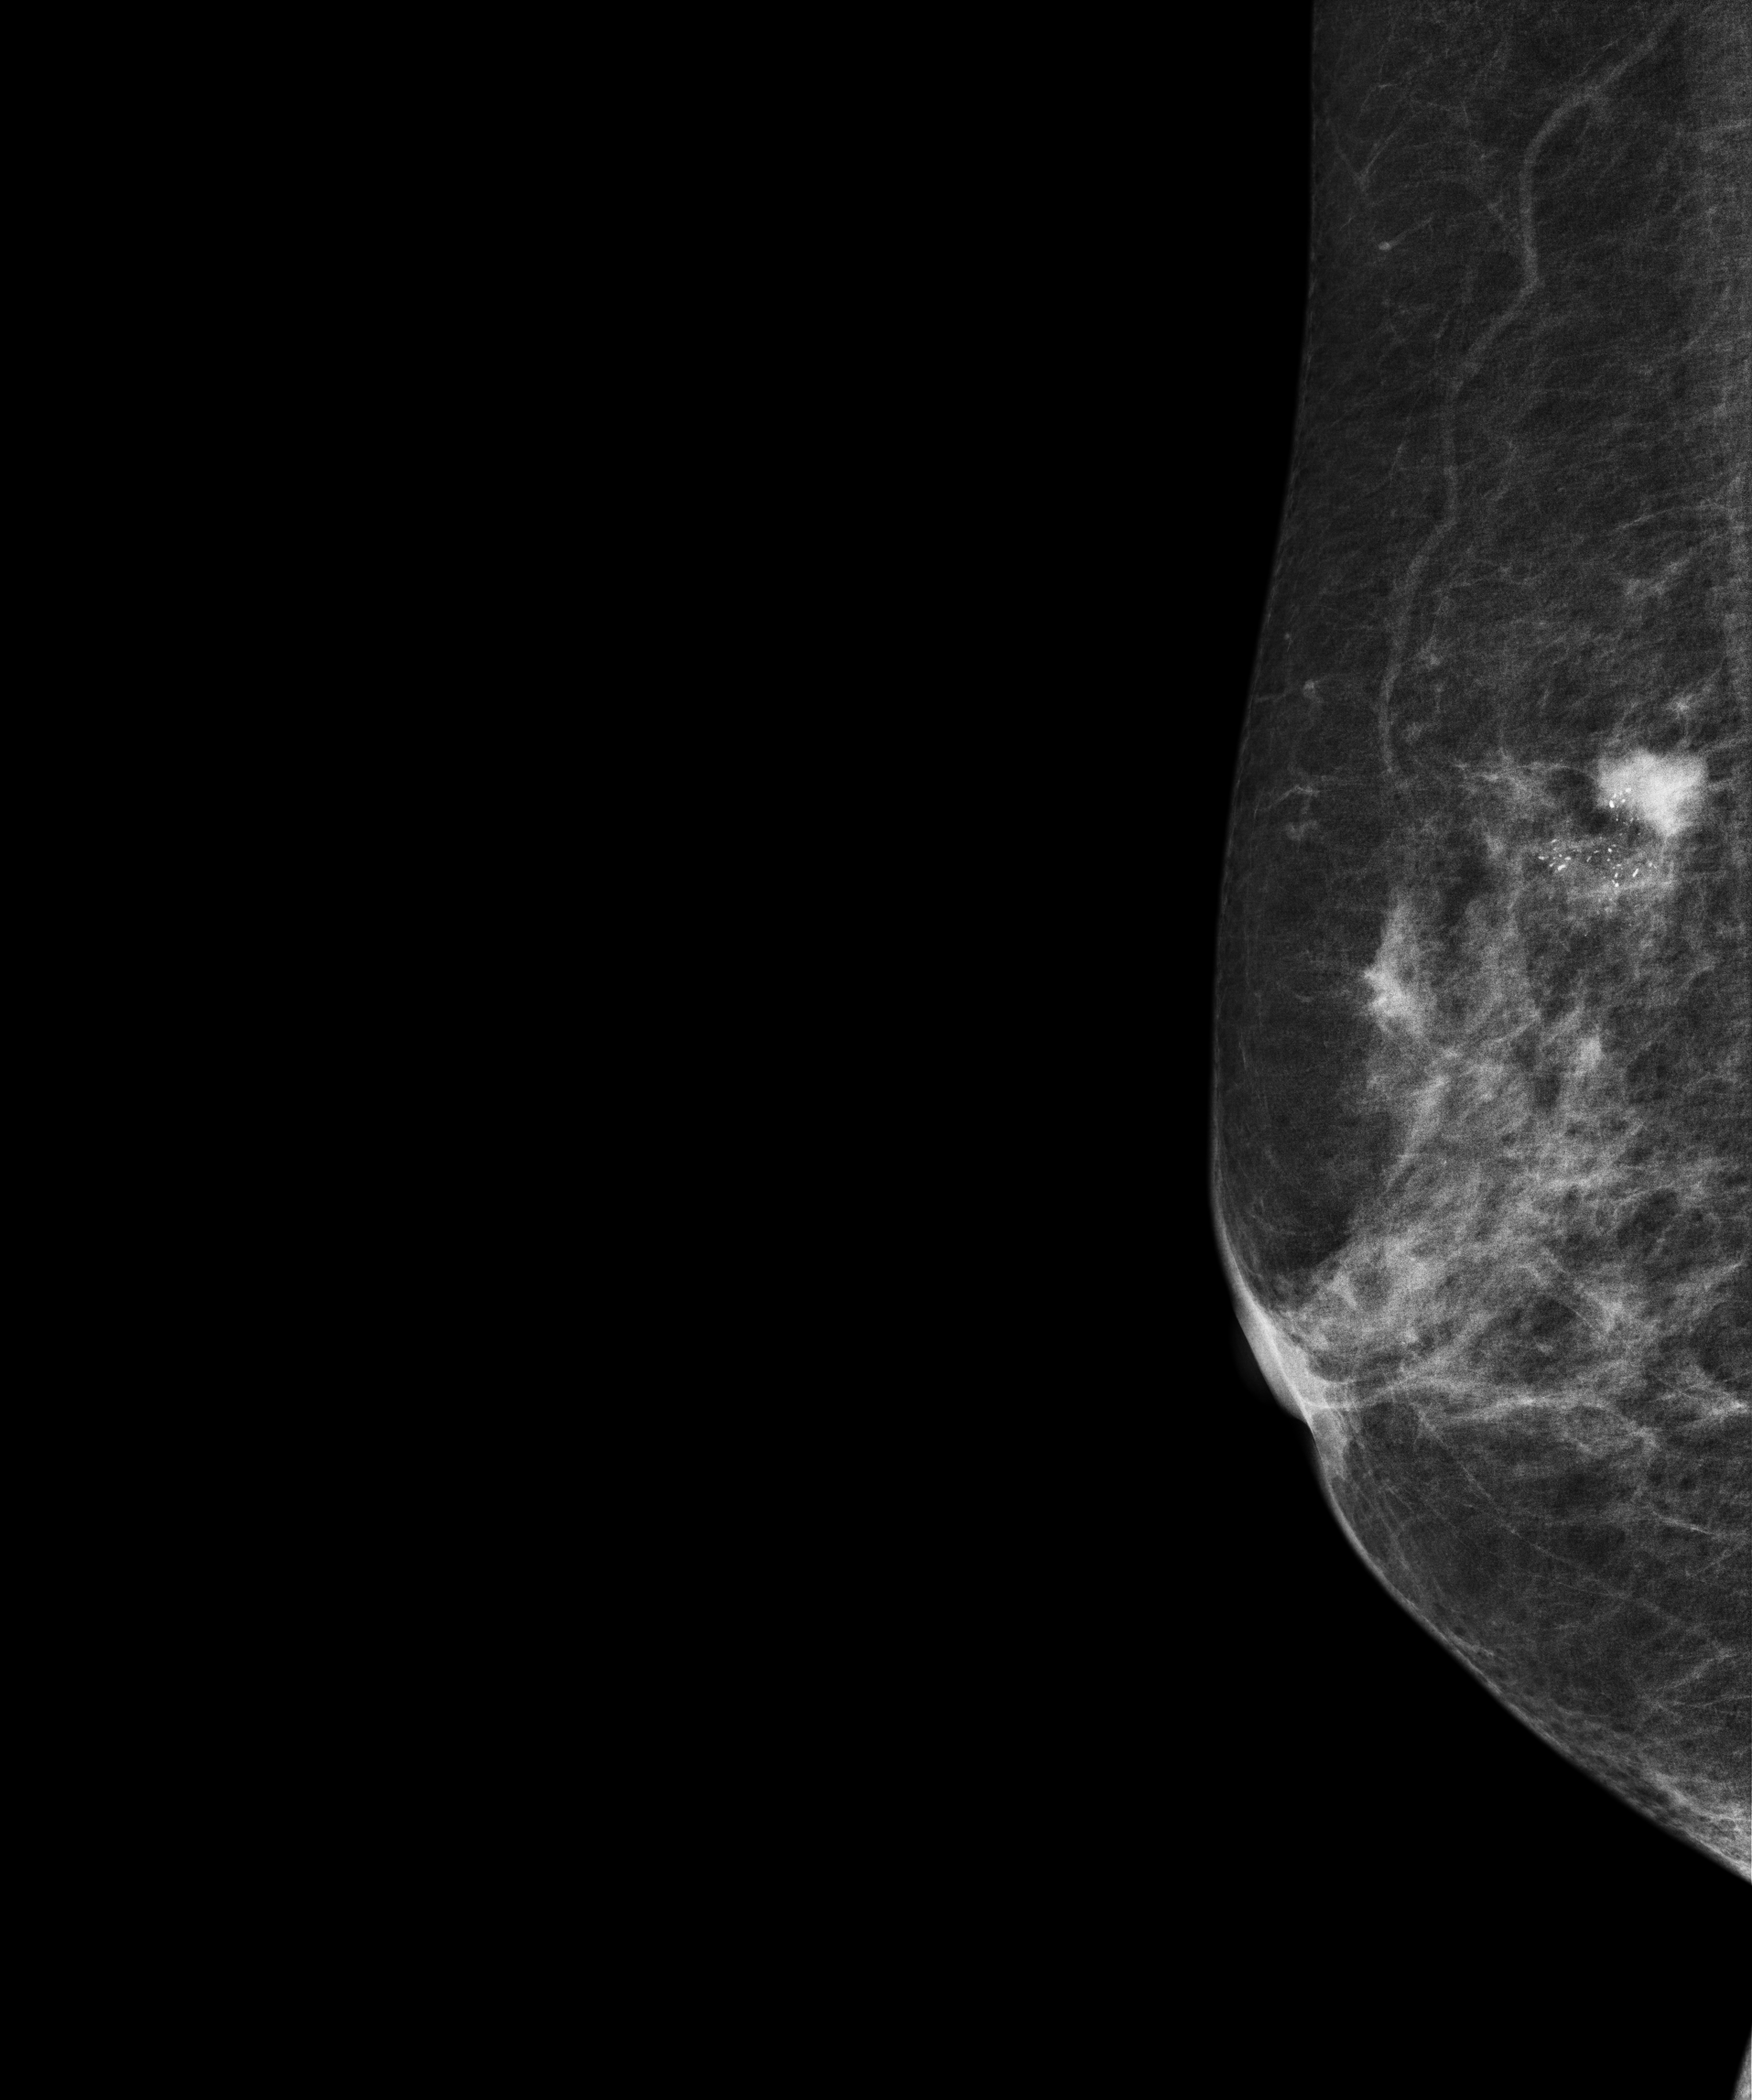
MLO mammogram of the right breast. 61 y/o patient.
This breast has a mass and calcifications, histologically confirmed malignant. Molecular subtype: luminal B.